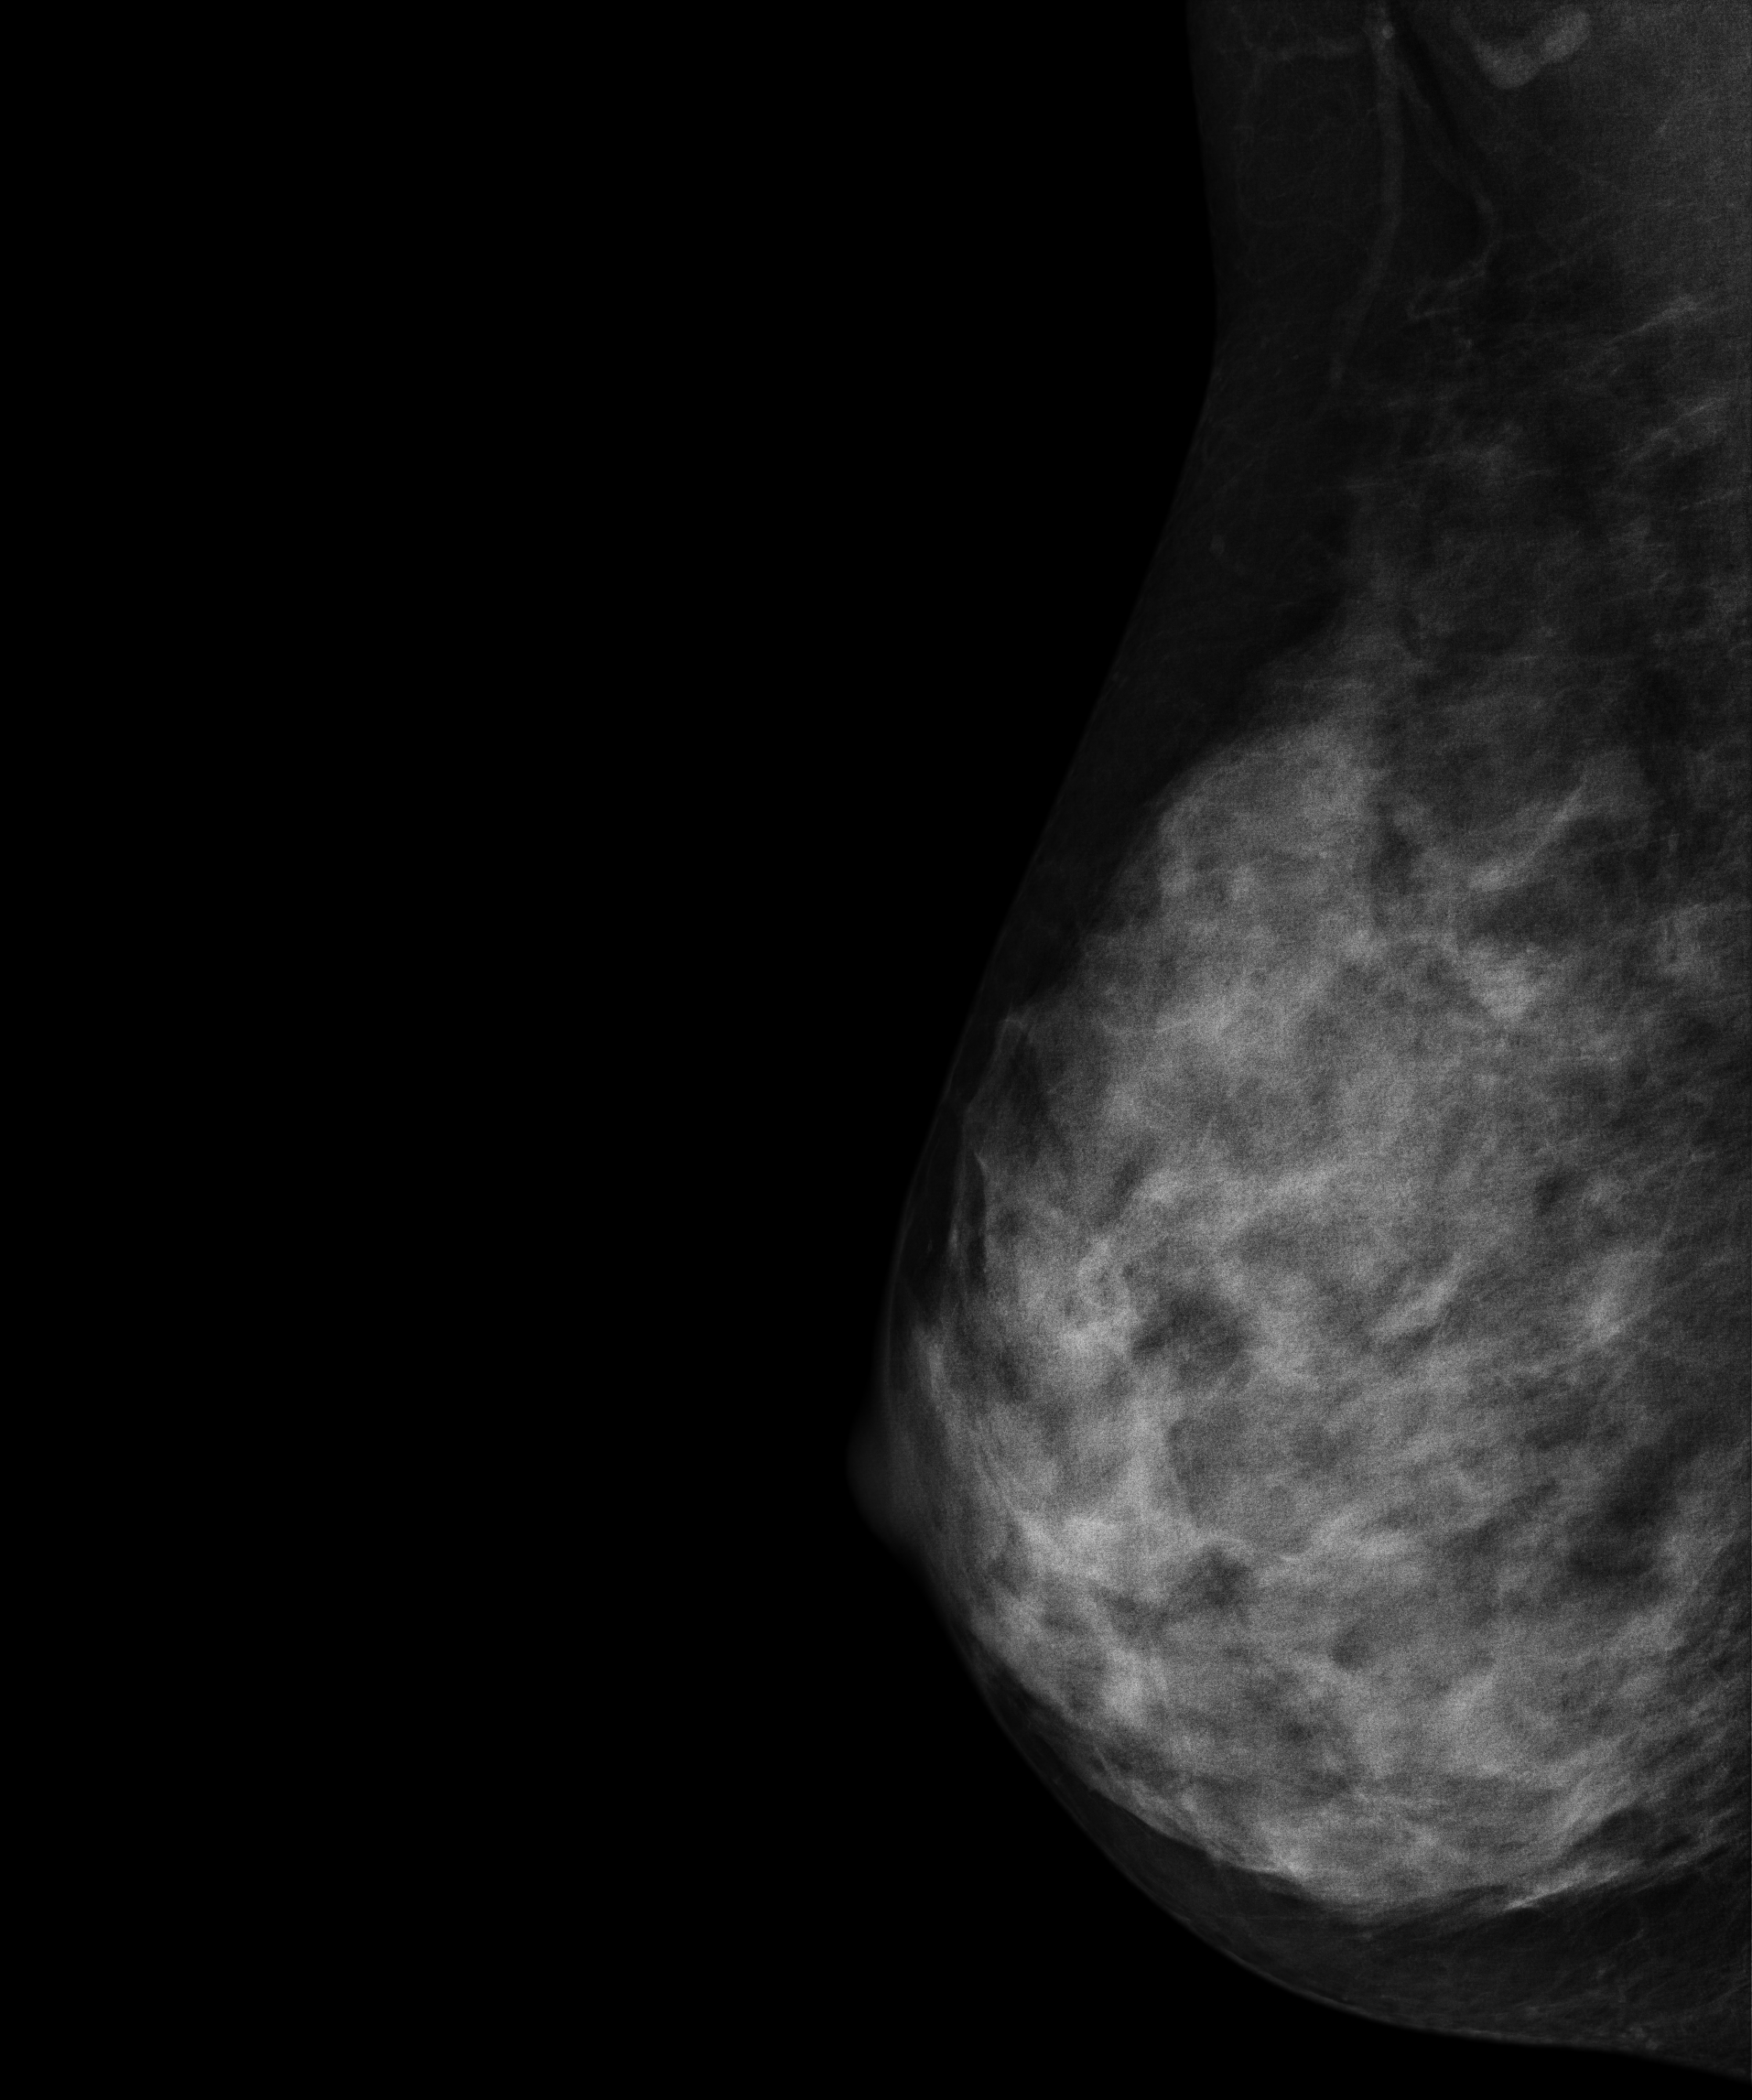
Mammogram, right breast, MLO view. 40 y/o patient.
Contralateral breast — no documented abnormality on this side.